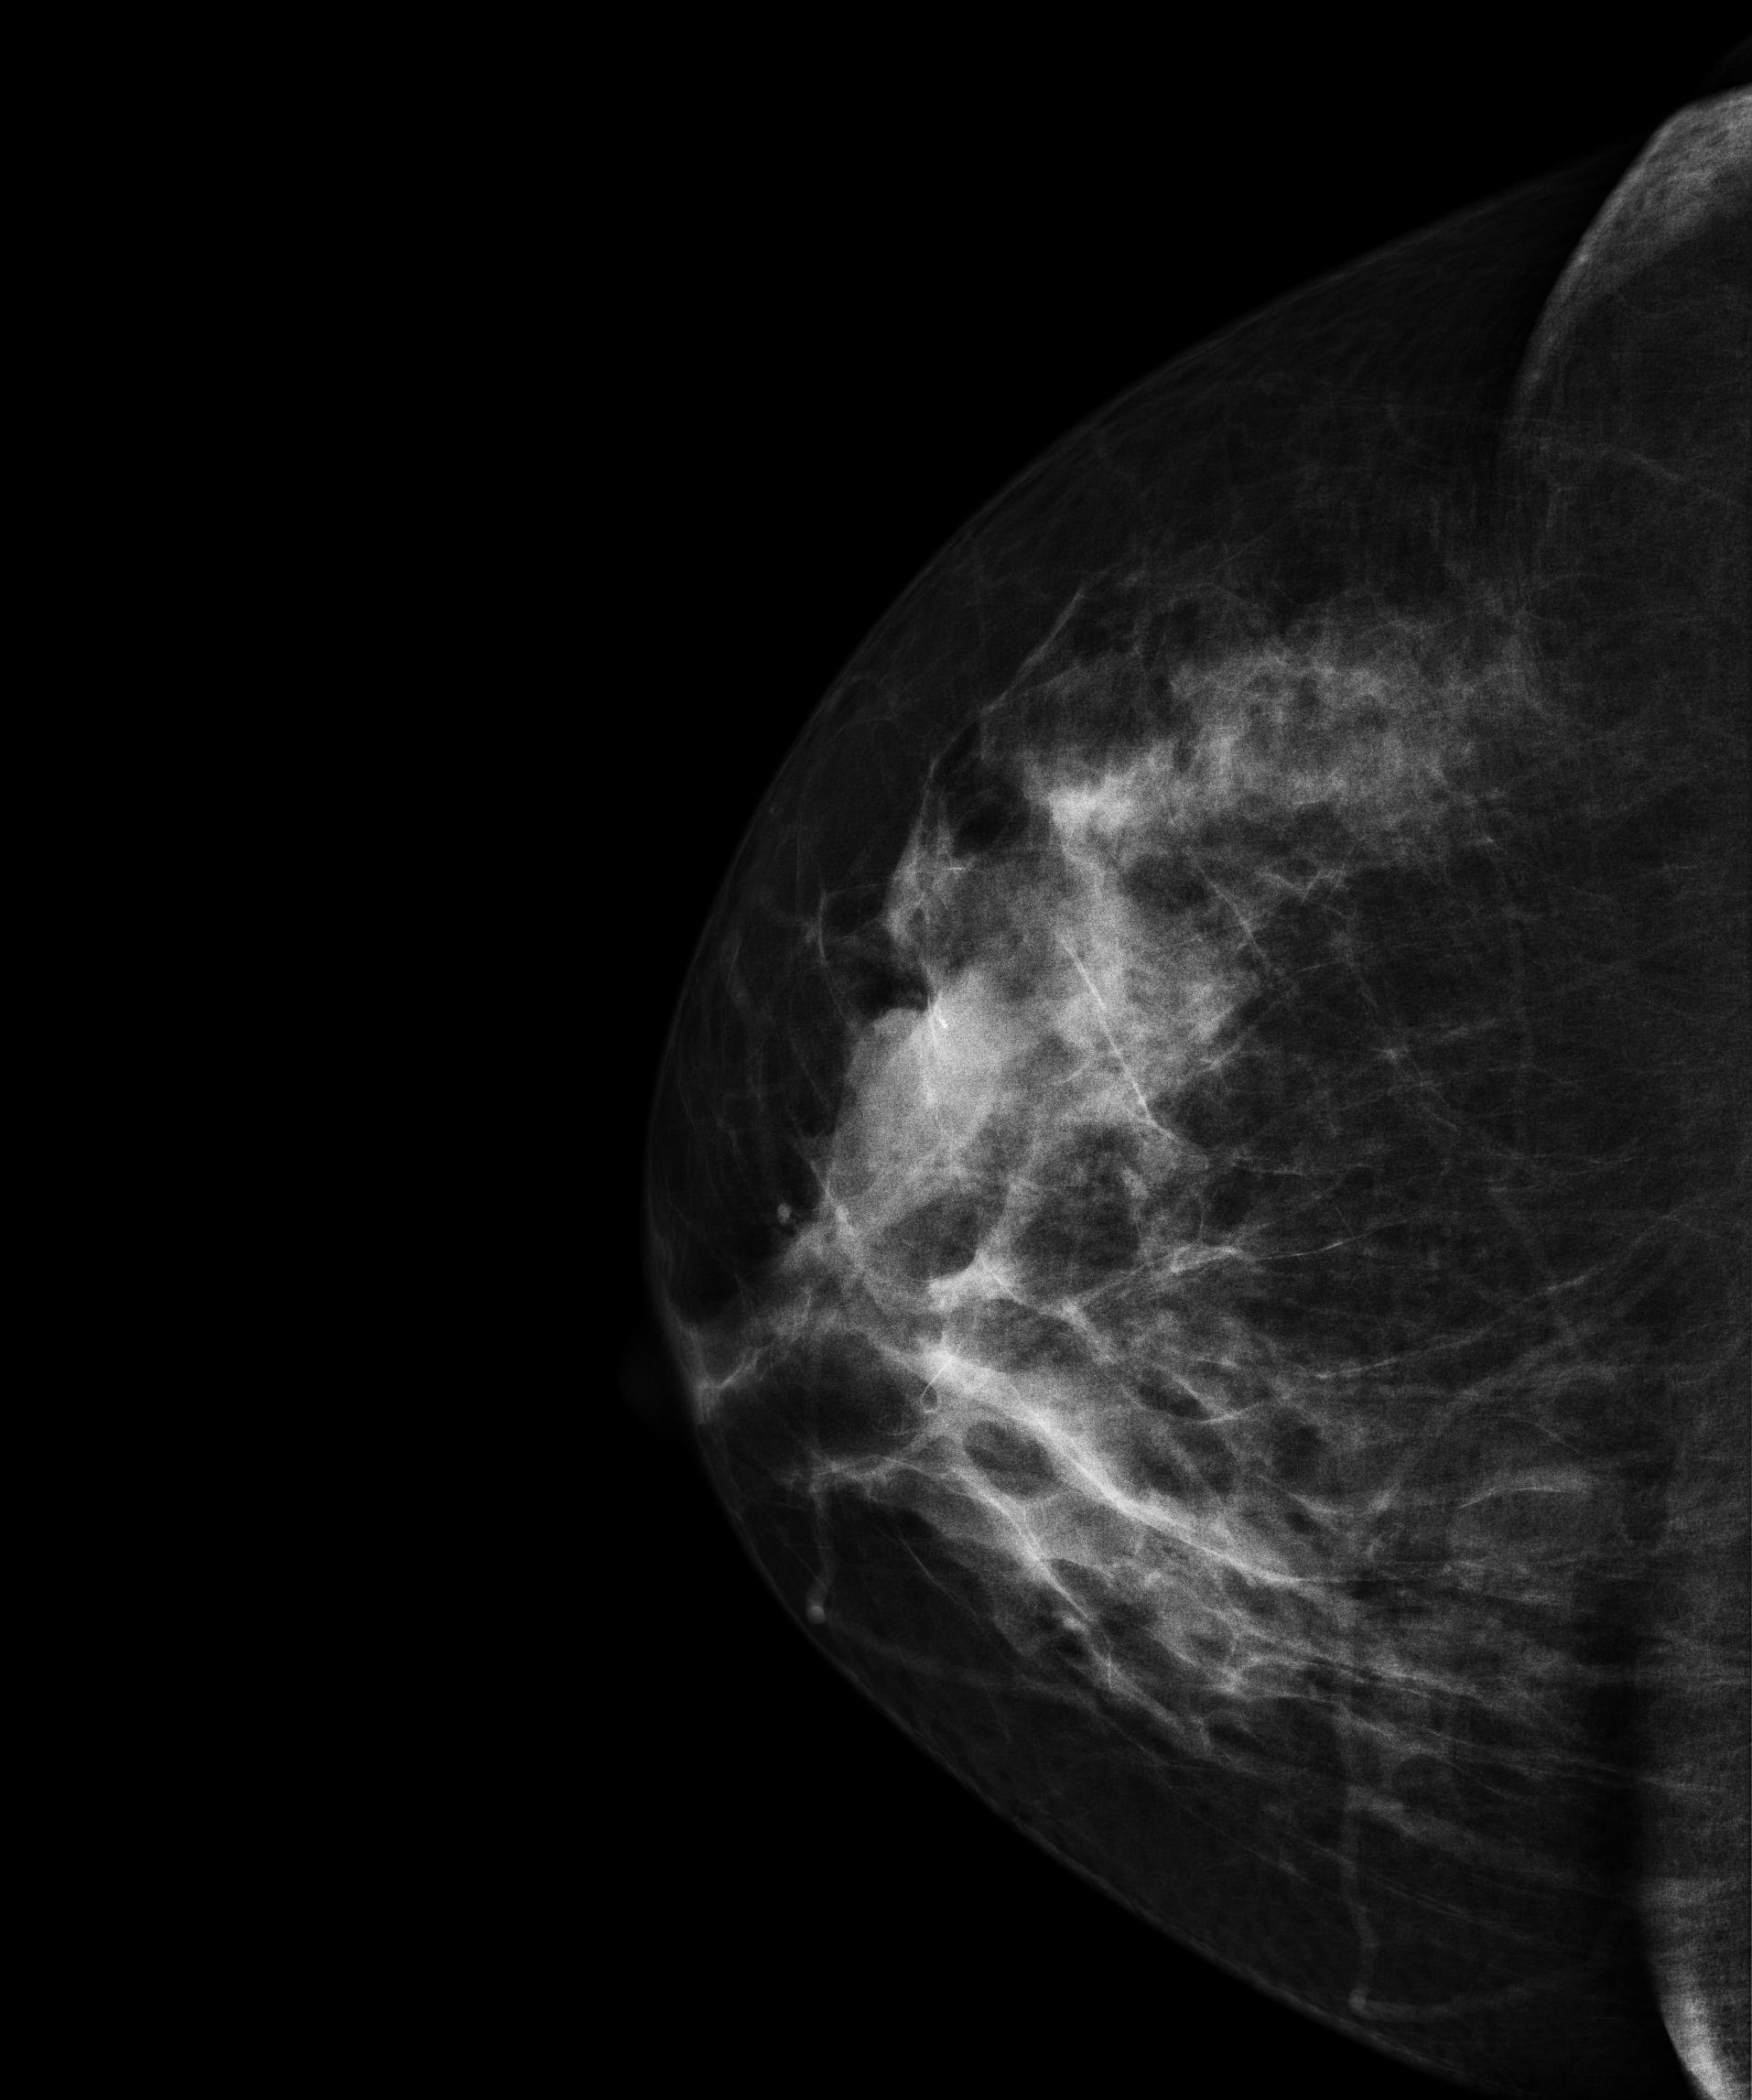
CC mammogram of the right breast. 63-year-old patient.
This breast has a mass, biopsy-confirmed malignant. Molecular subtype: HER2-enriched.